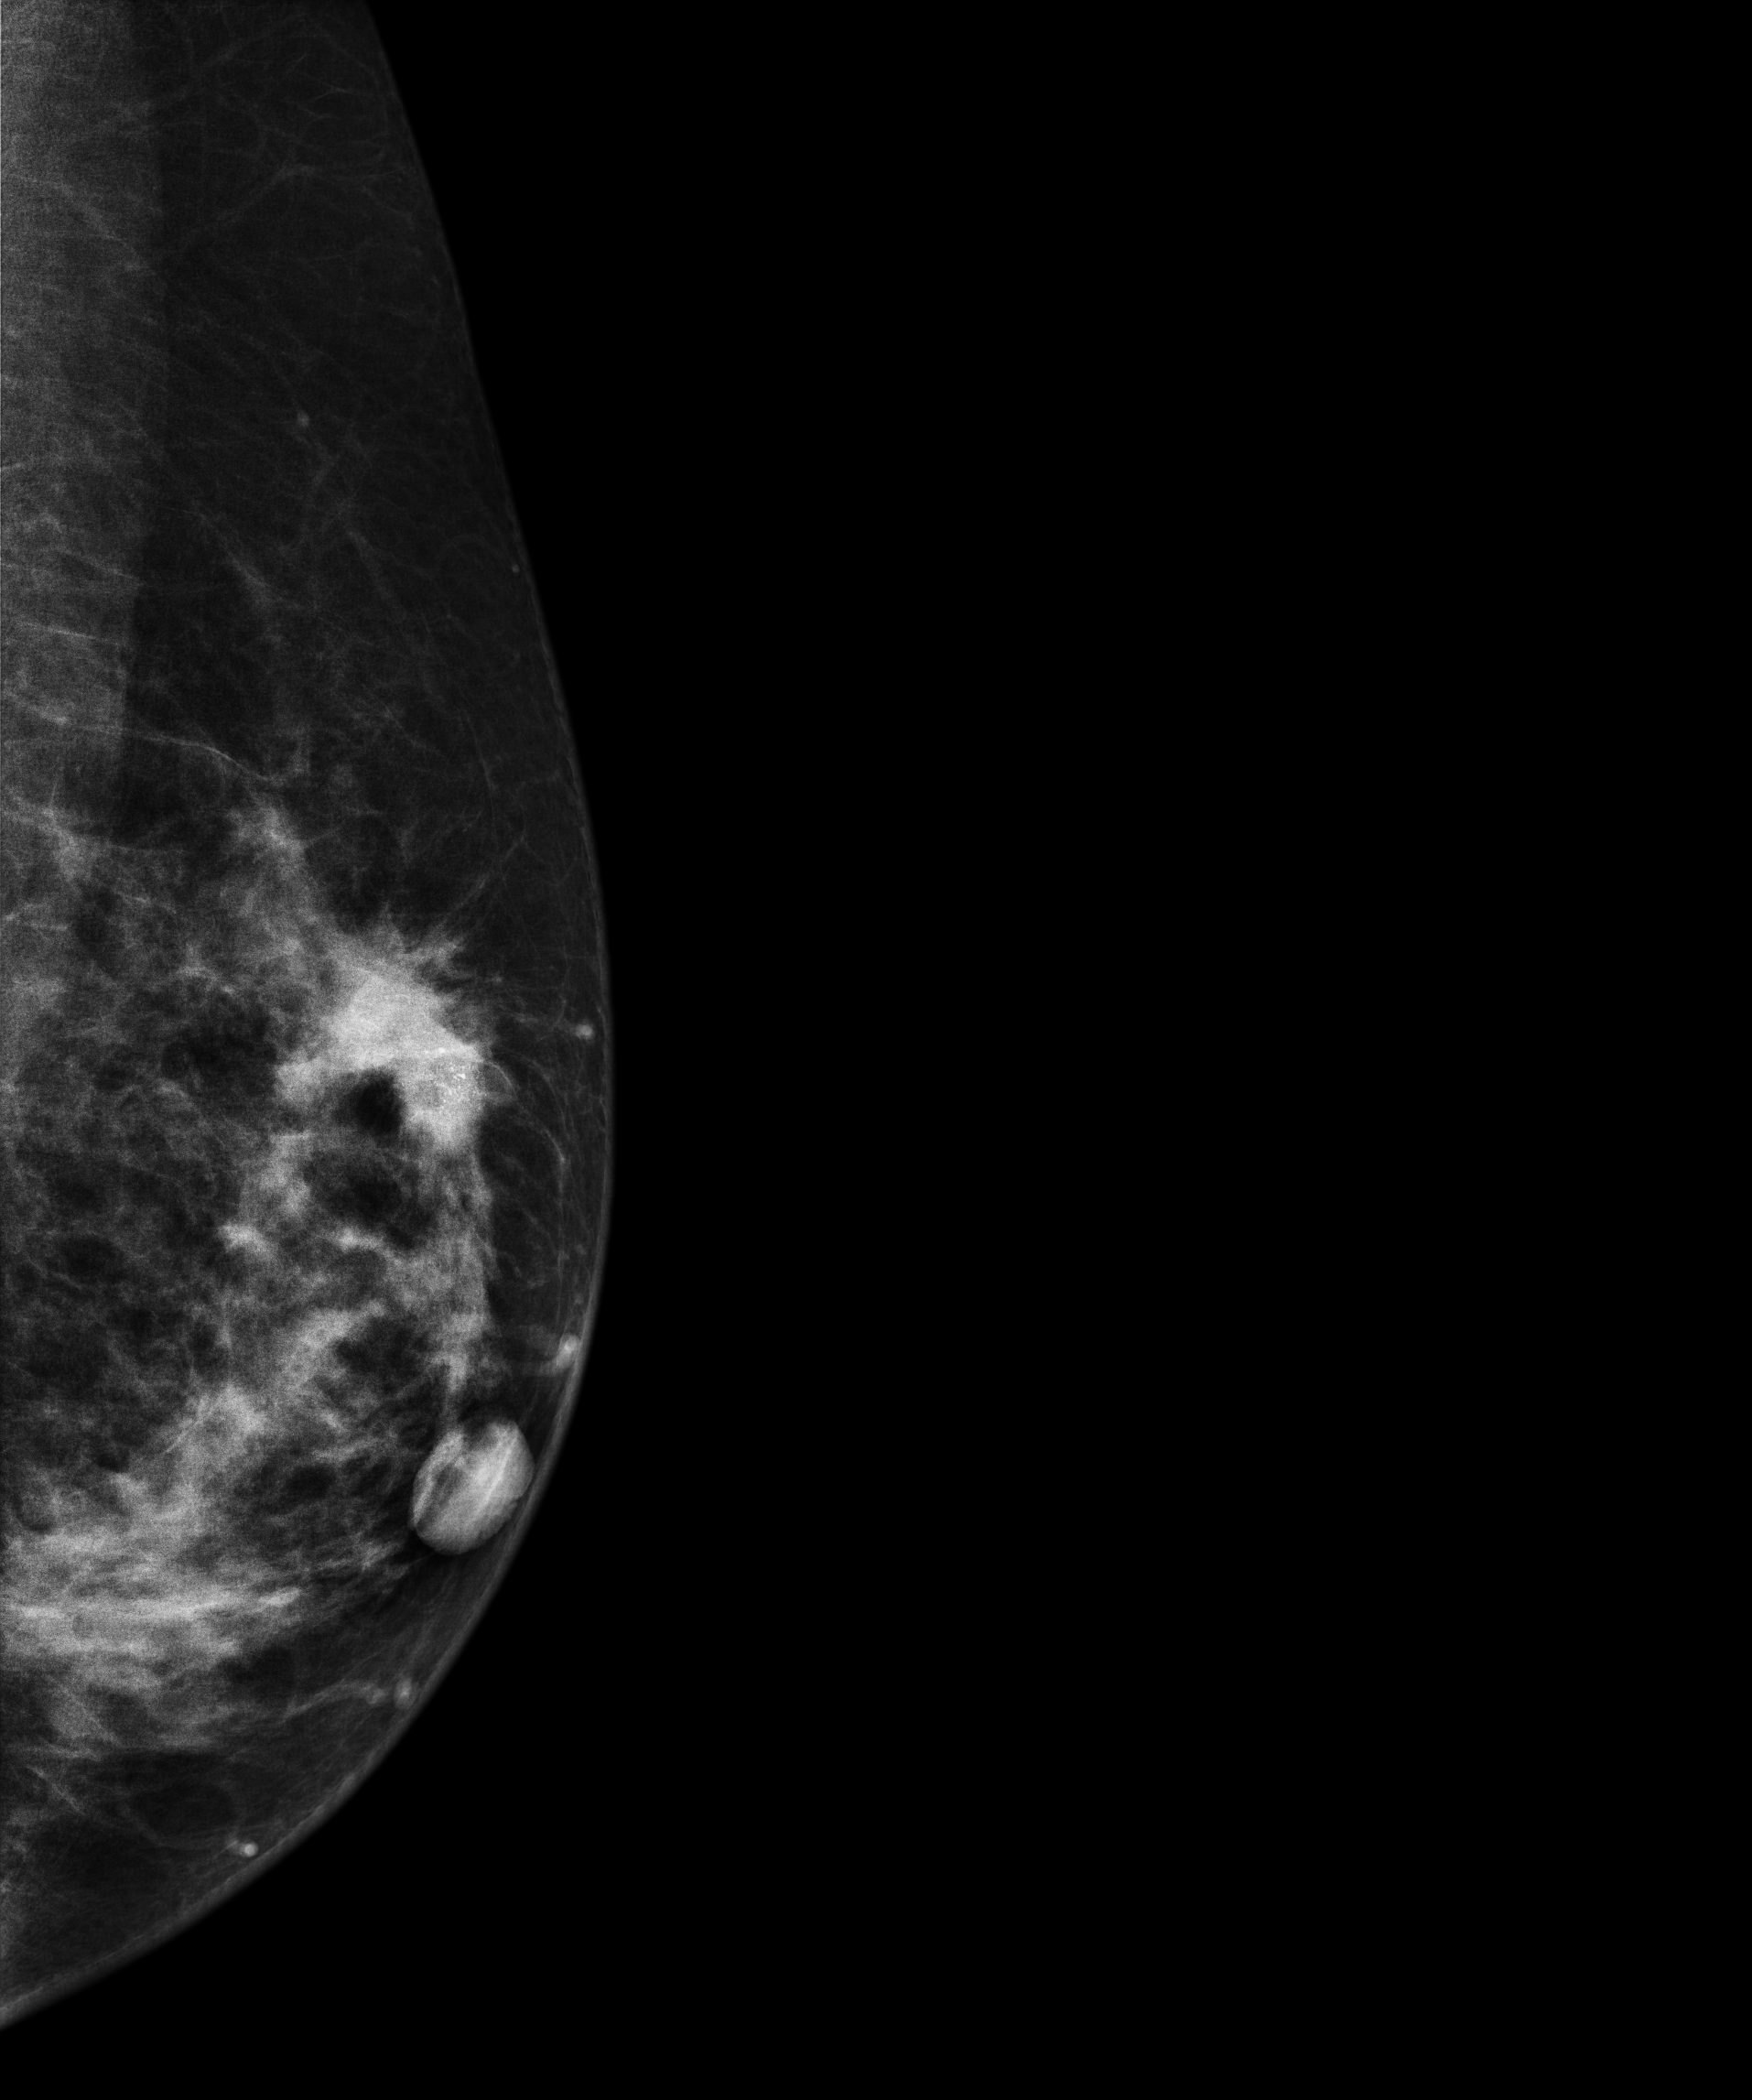
Mammogram, left breast, medio-lateral oblique view. 43-year-old patient.
This breast has a mass and calcifications, biopsy-confirmed malignant. Molecular subtype: luminal B.